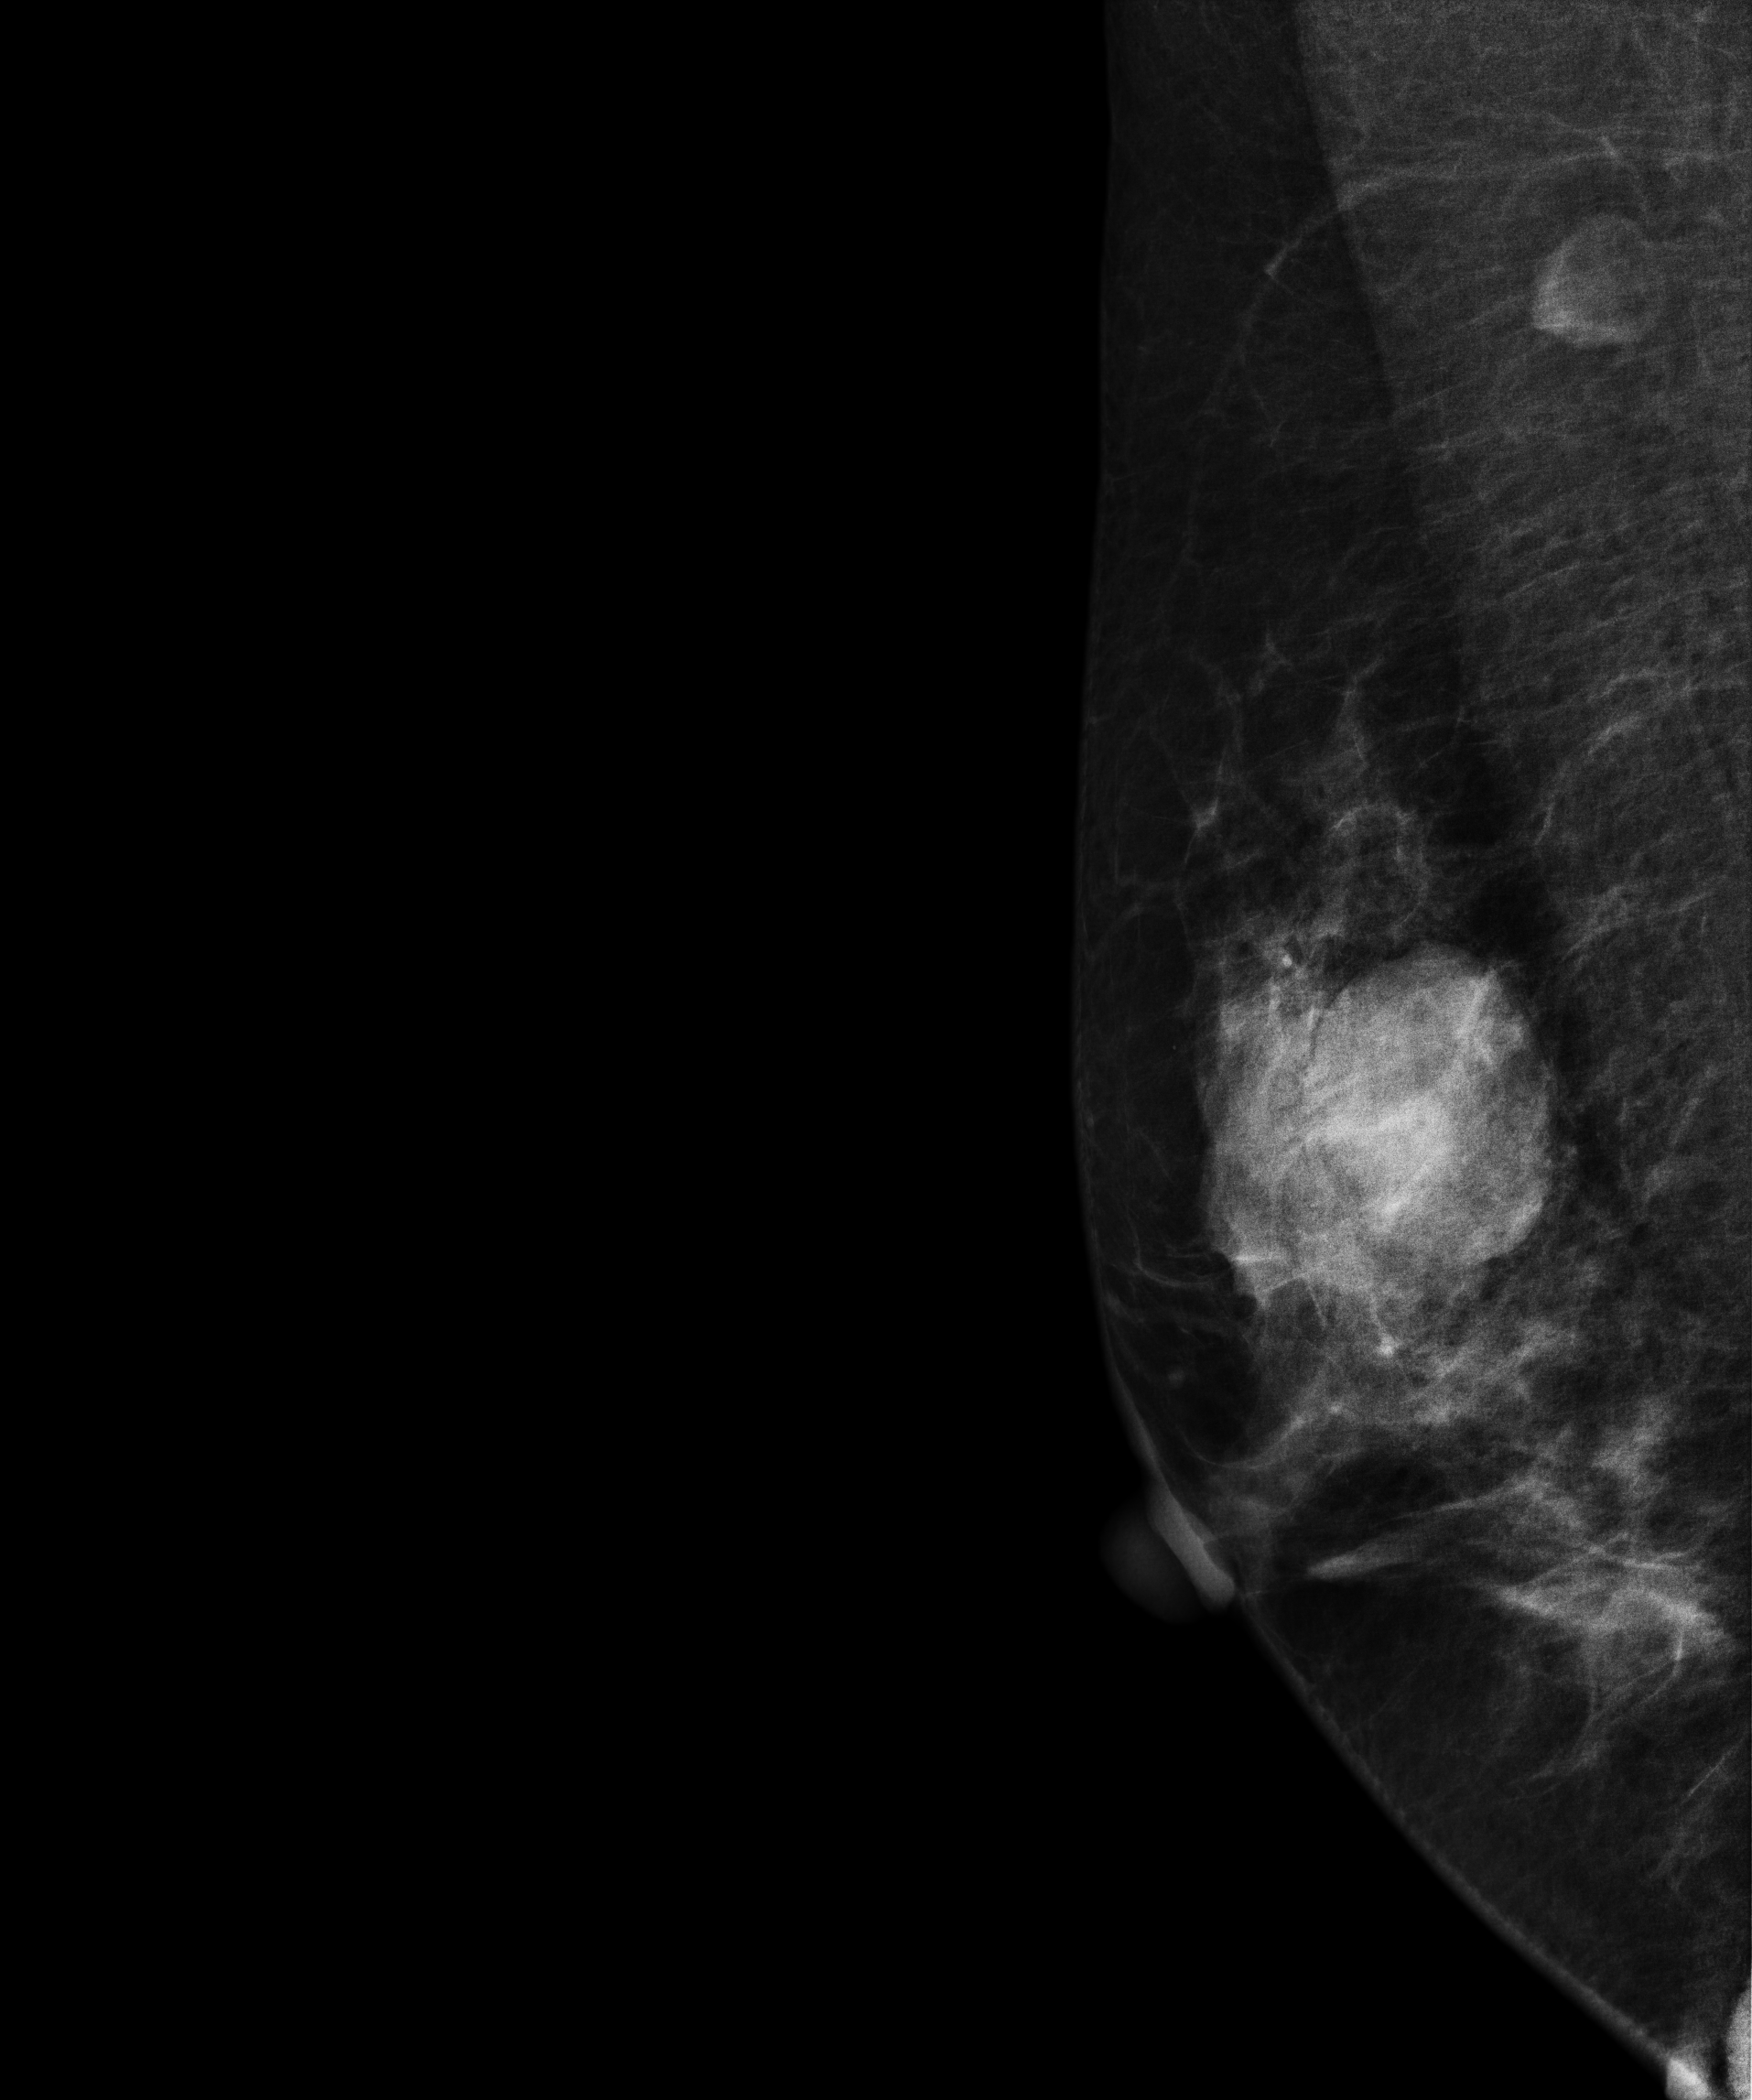
Right-breast mammogram, MLO. Patient age 36.
This breast has a mass, pathology-confirmed benign.